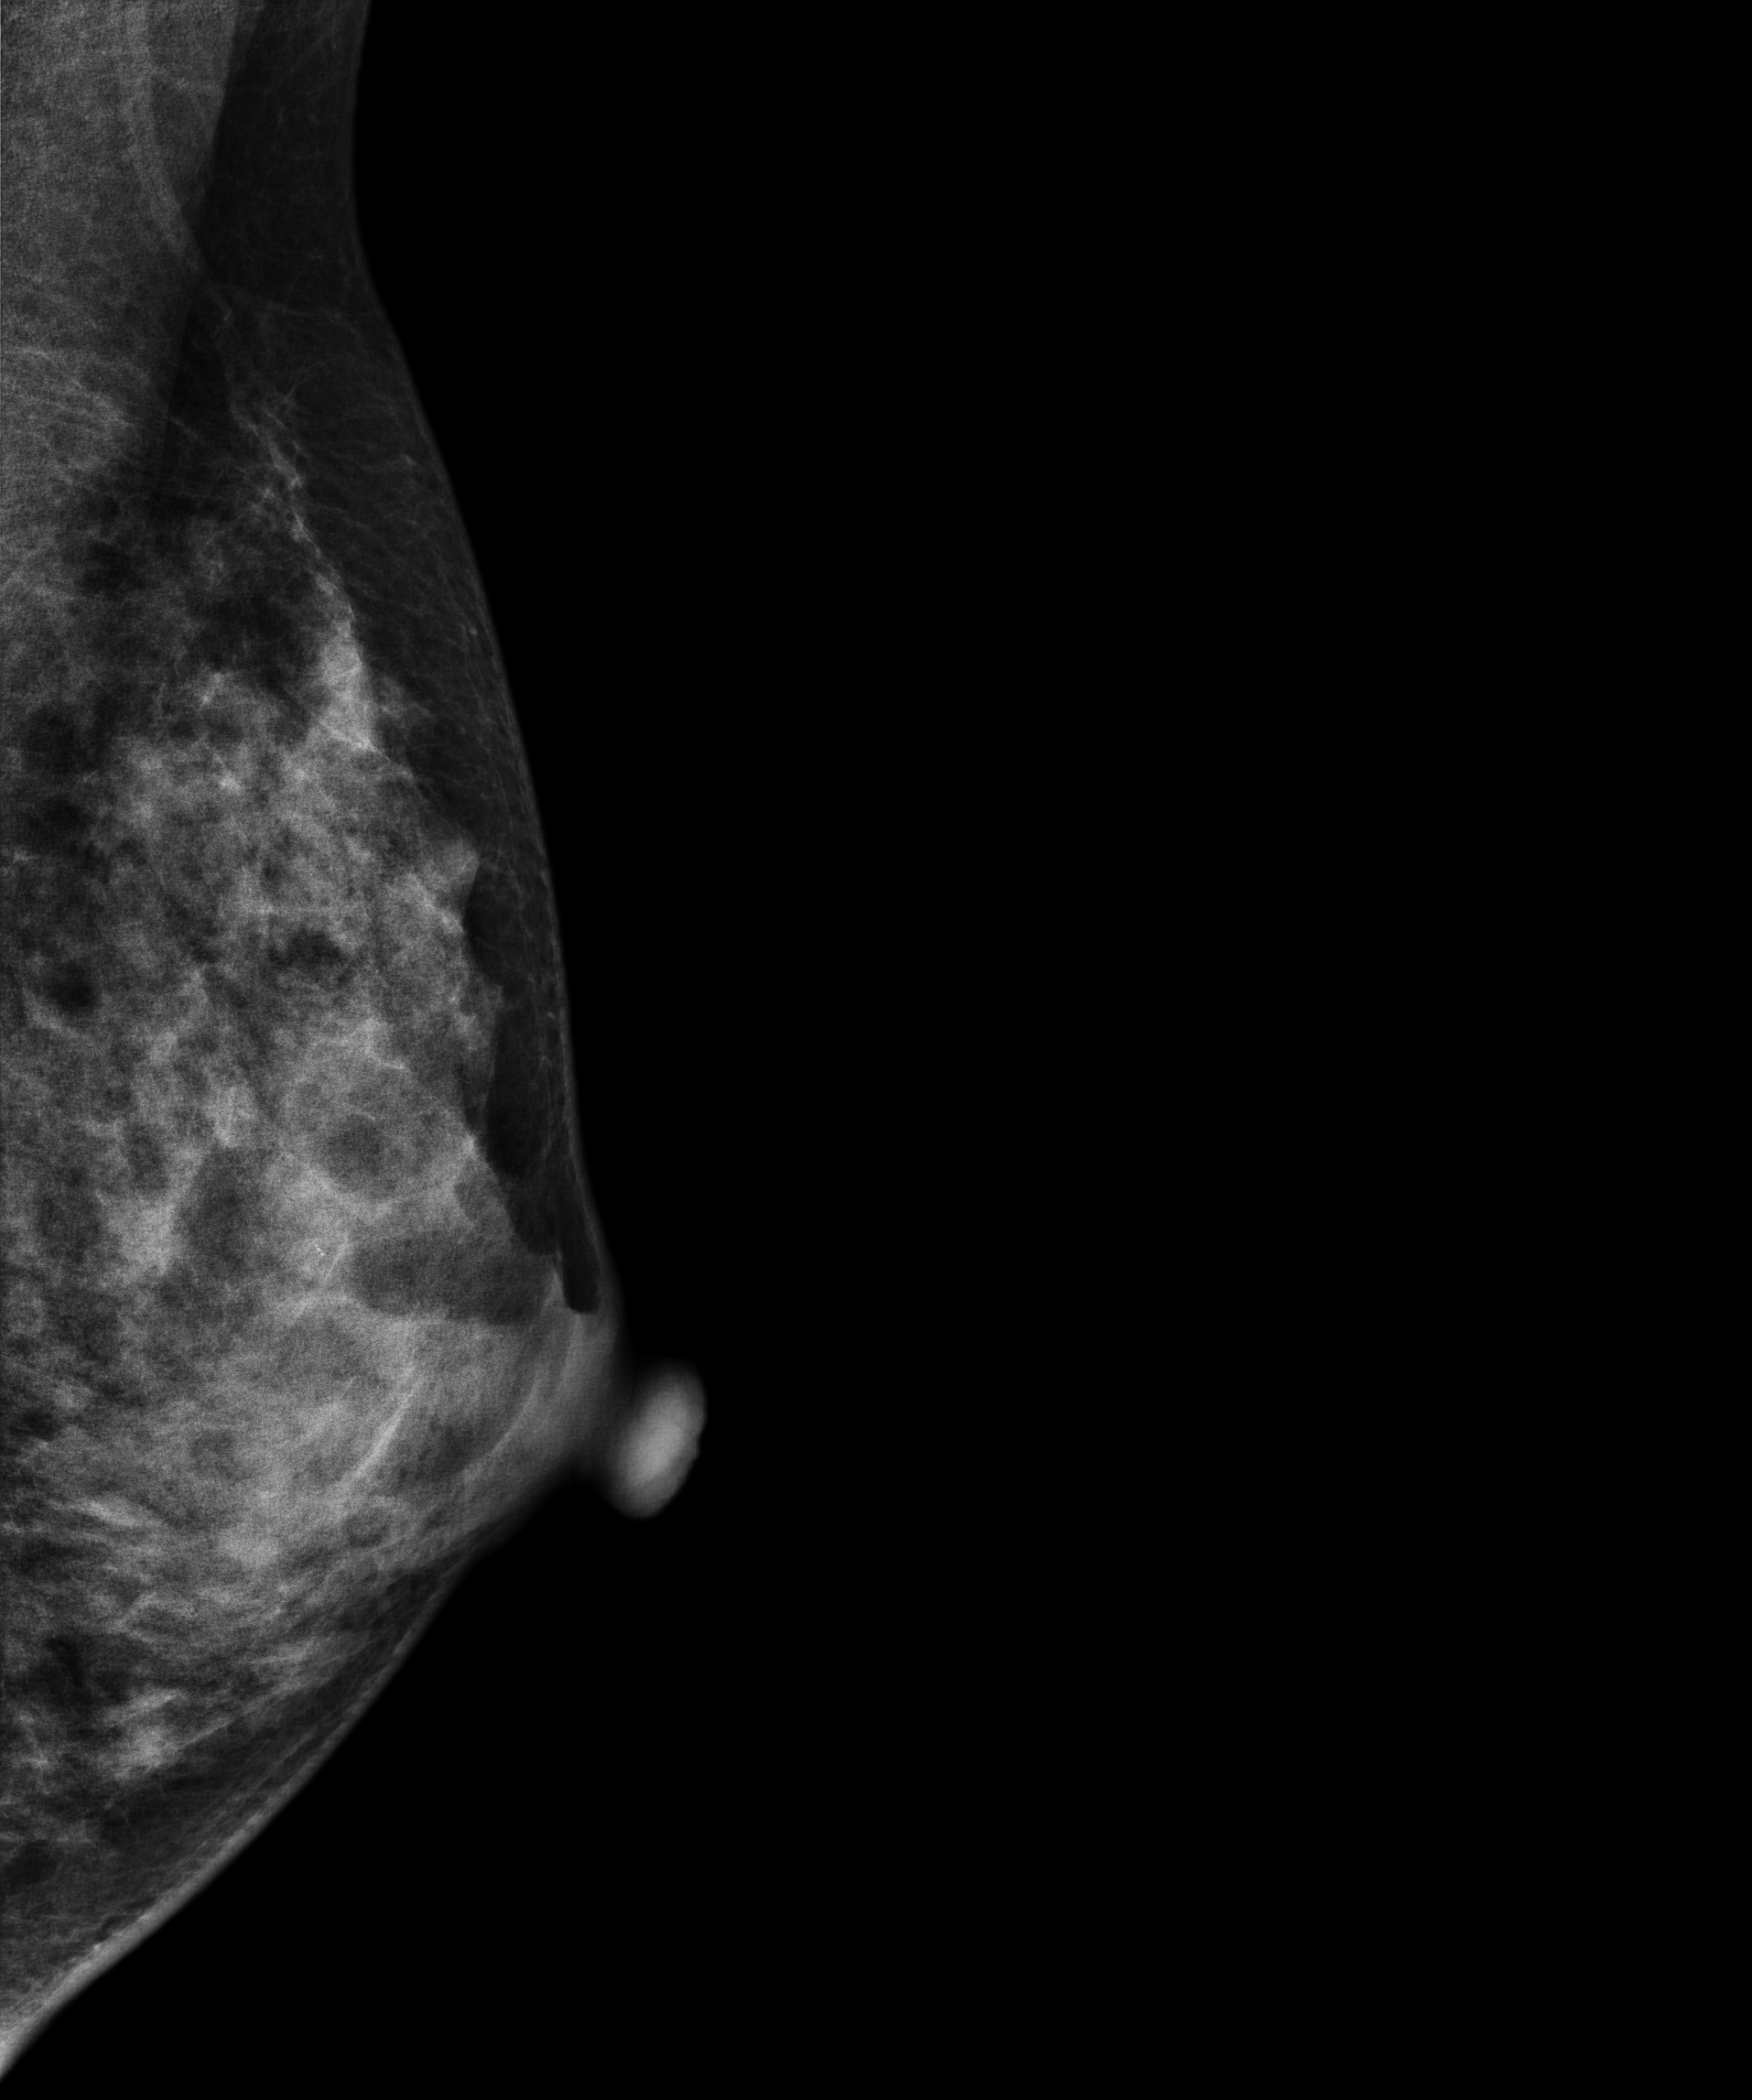
Digital mammography. Left breast, medio-lateral oblique projection. 39-year-old patient.
Contralateral breast — no documented abnormality on this side.